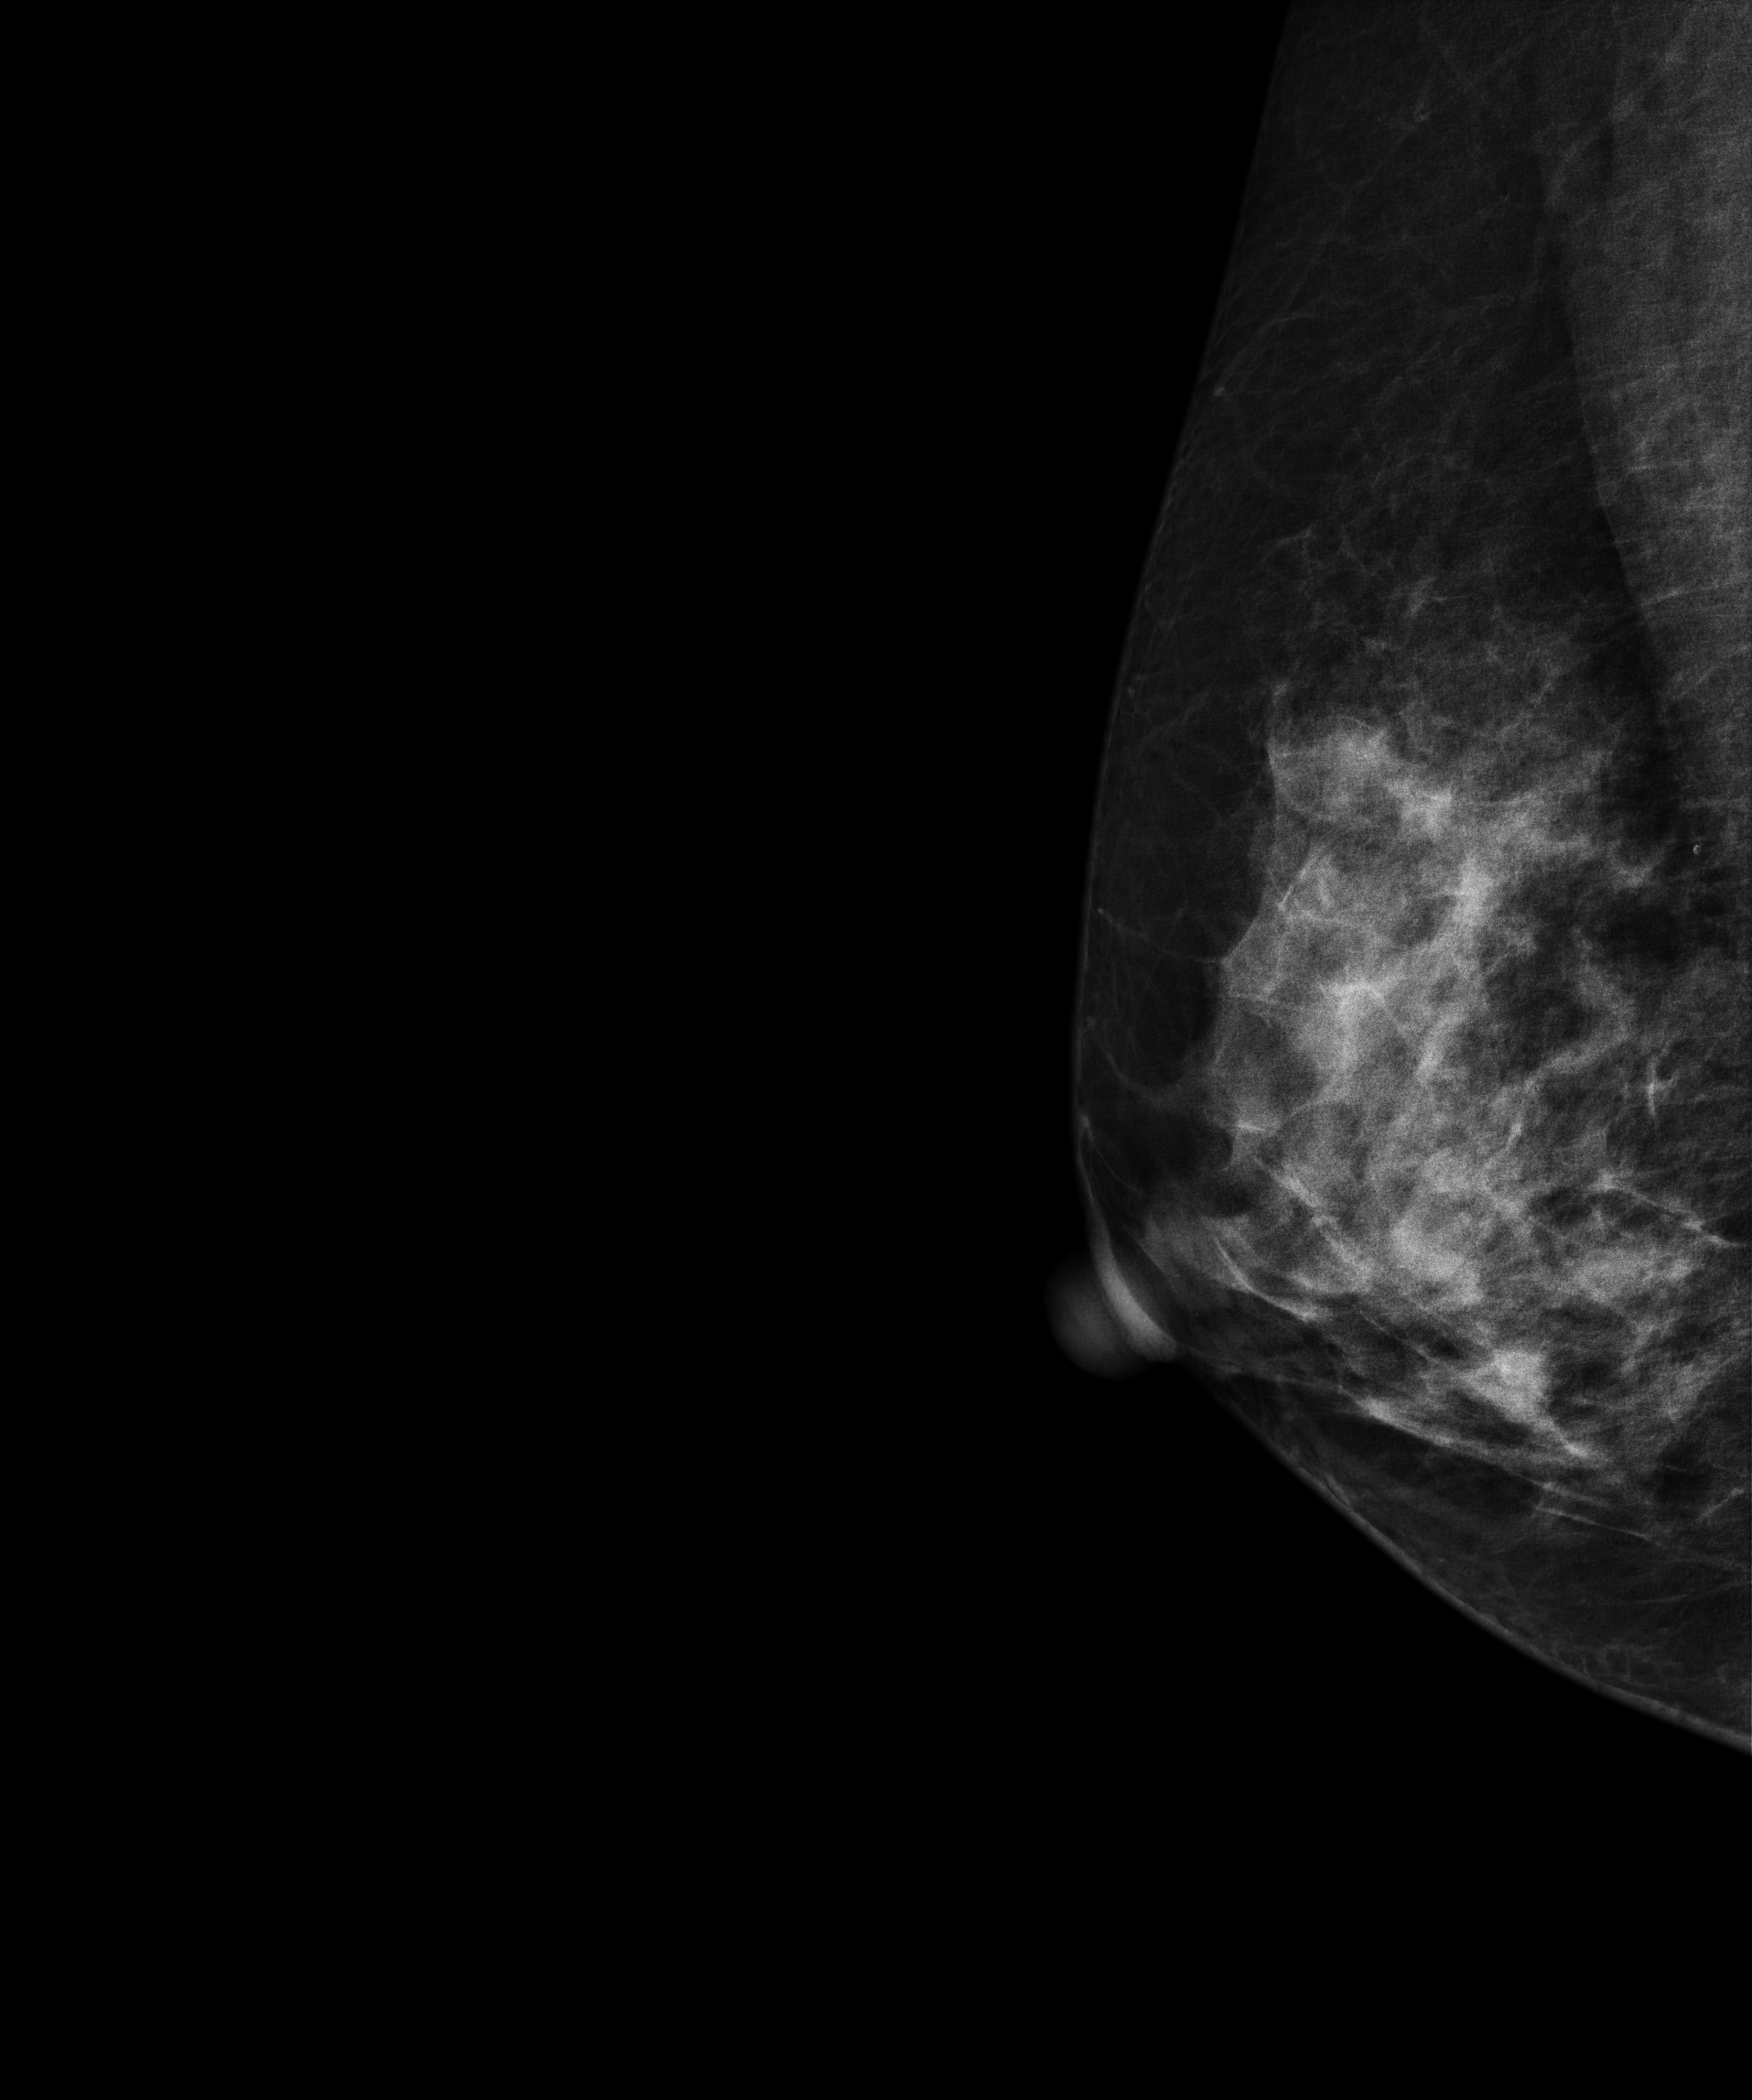
Mammogram — right MLO. 32 y/o patient.
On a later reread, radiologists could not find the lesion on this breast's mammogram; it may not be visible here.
This breast has a mass, biopsy-proven benign.